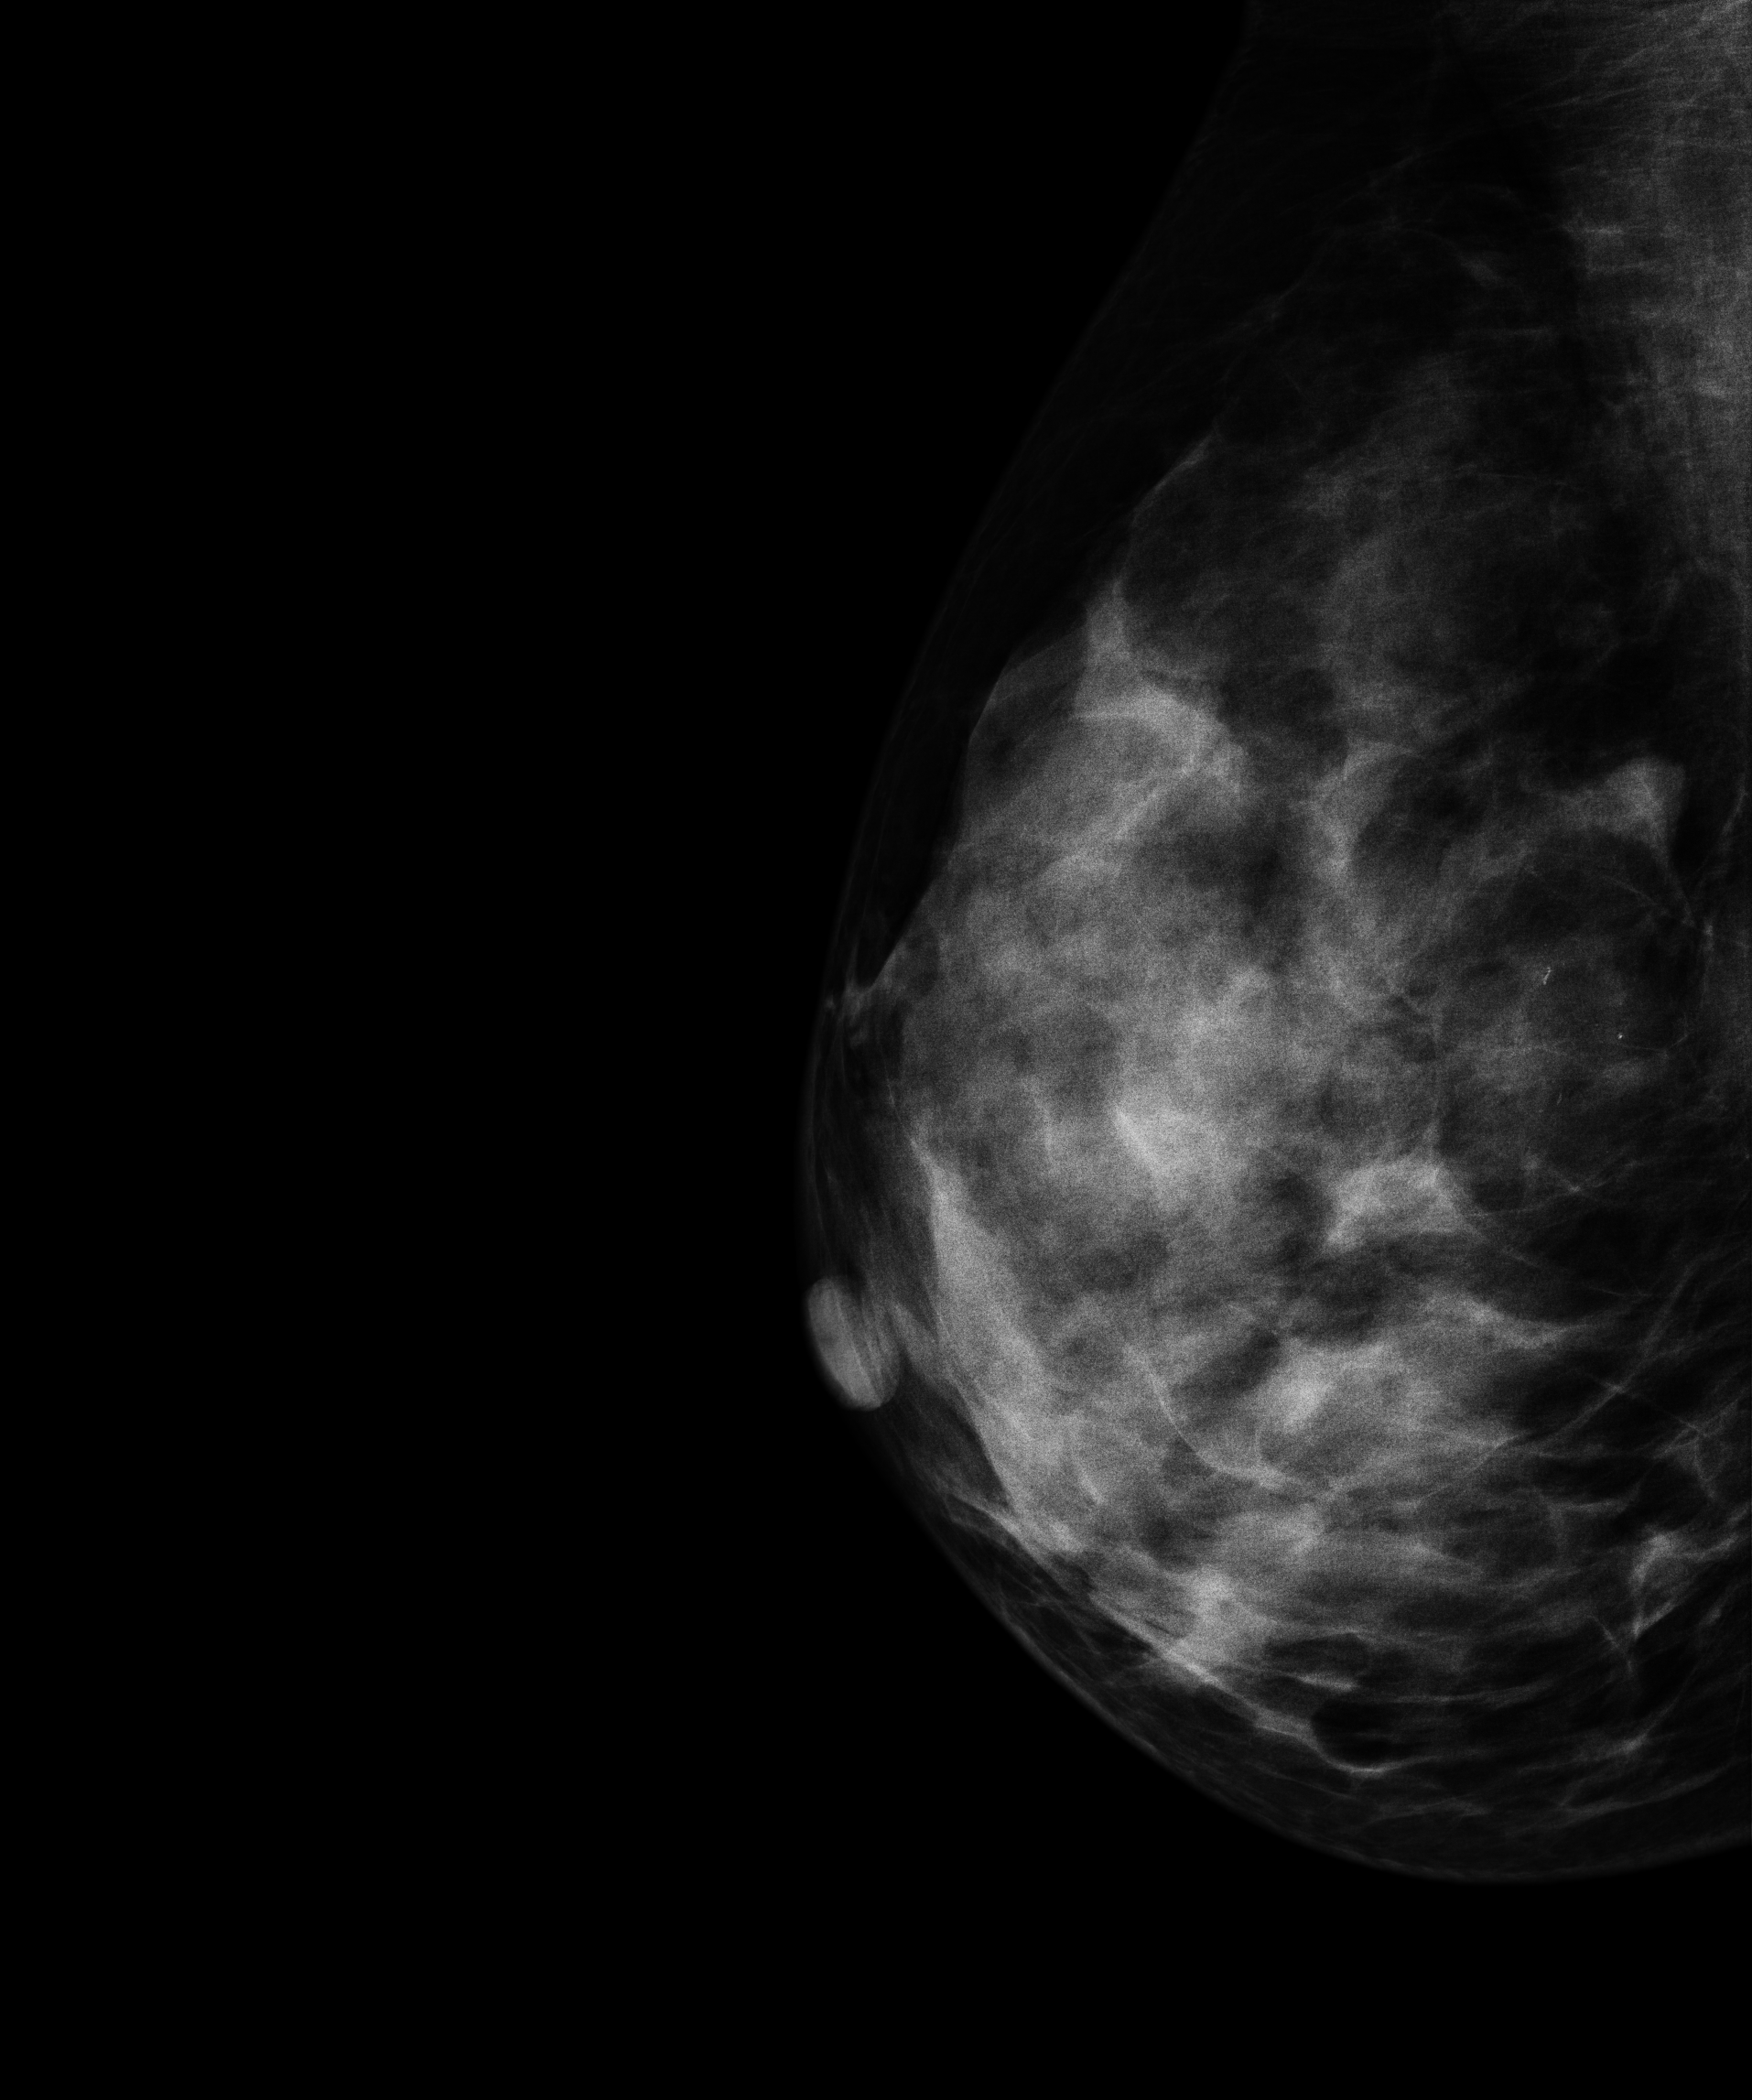
Mammogram, right breast, MLO view. 50-year-old patient.
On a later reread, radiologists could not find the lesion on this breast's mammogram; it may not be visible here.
This breast has calcifications, biopsy-proven malignant. Molecular subtype: HER2-enriched.